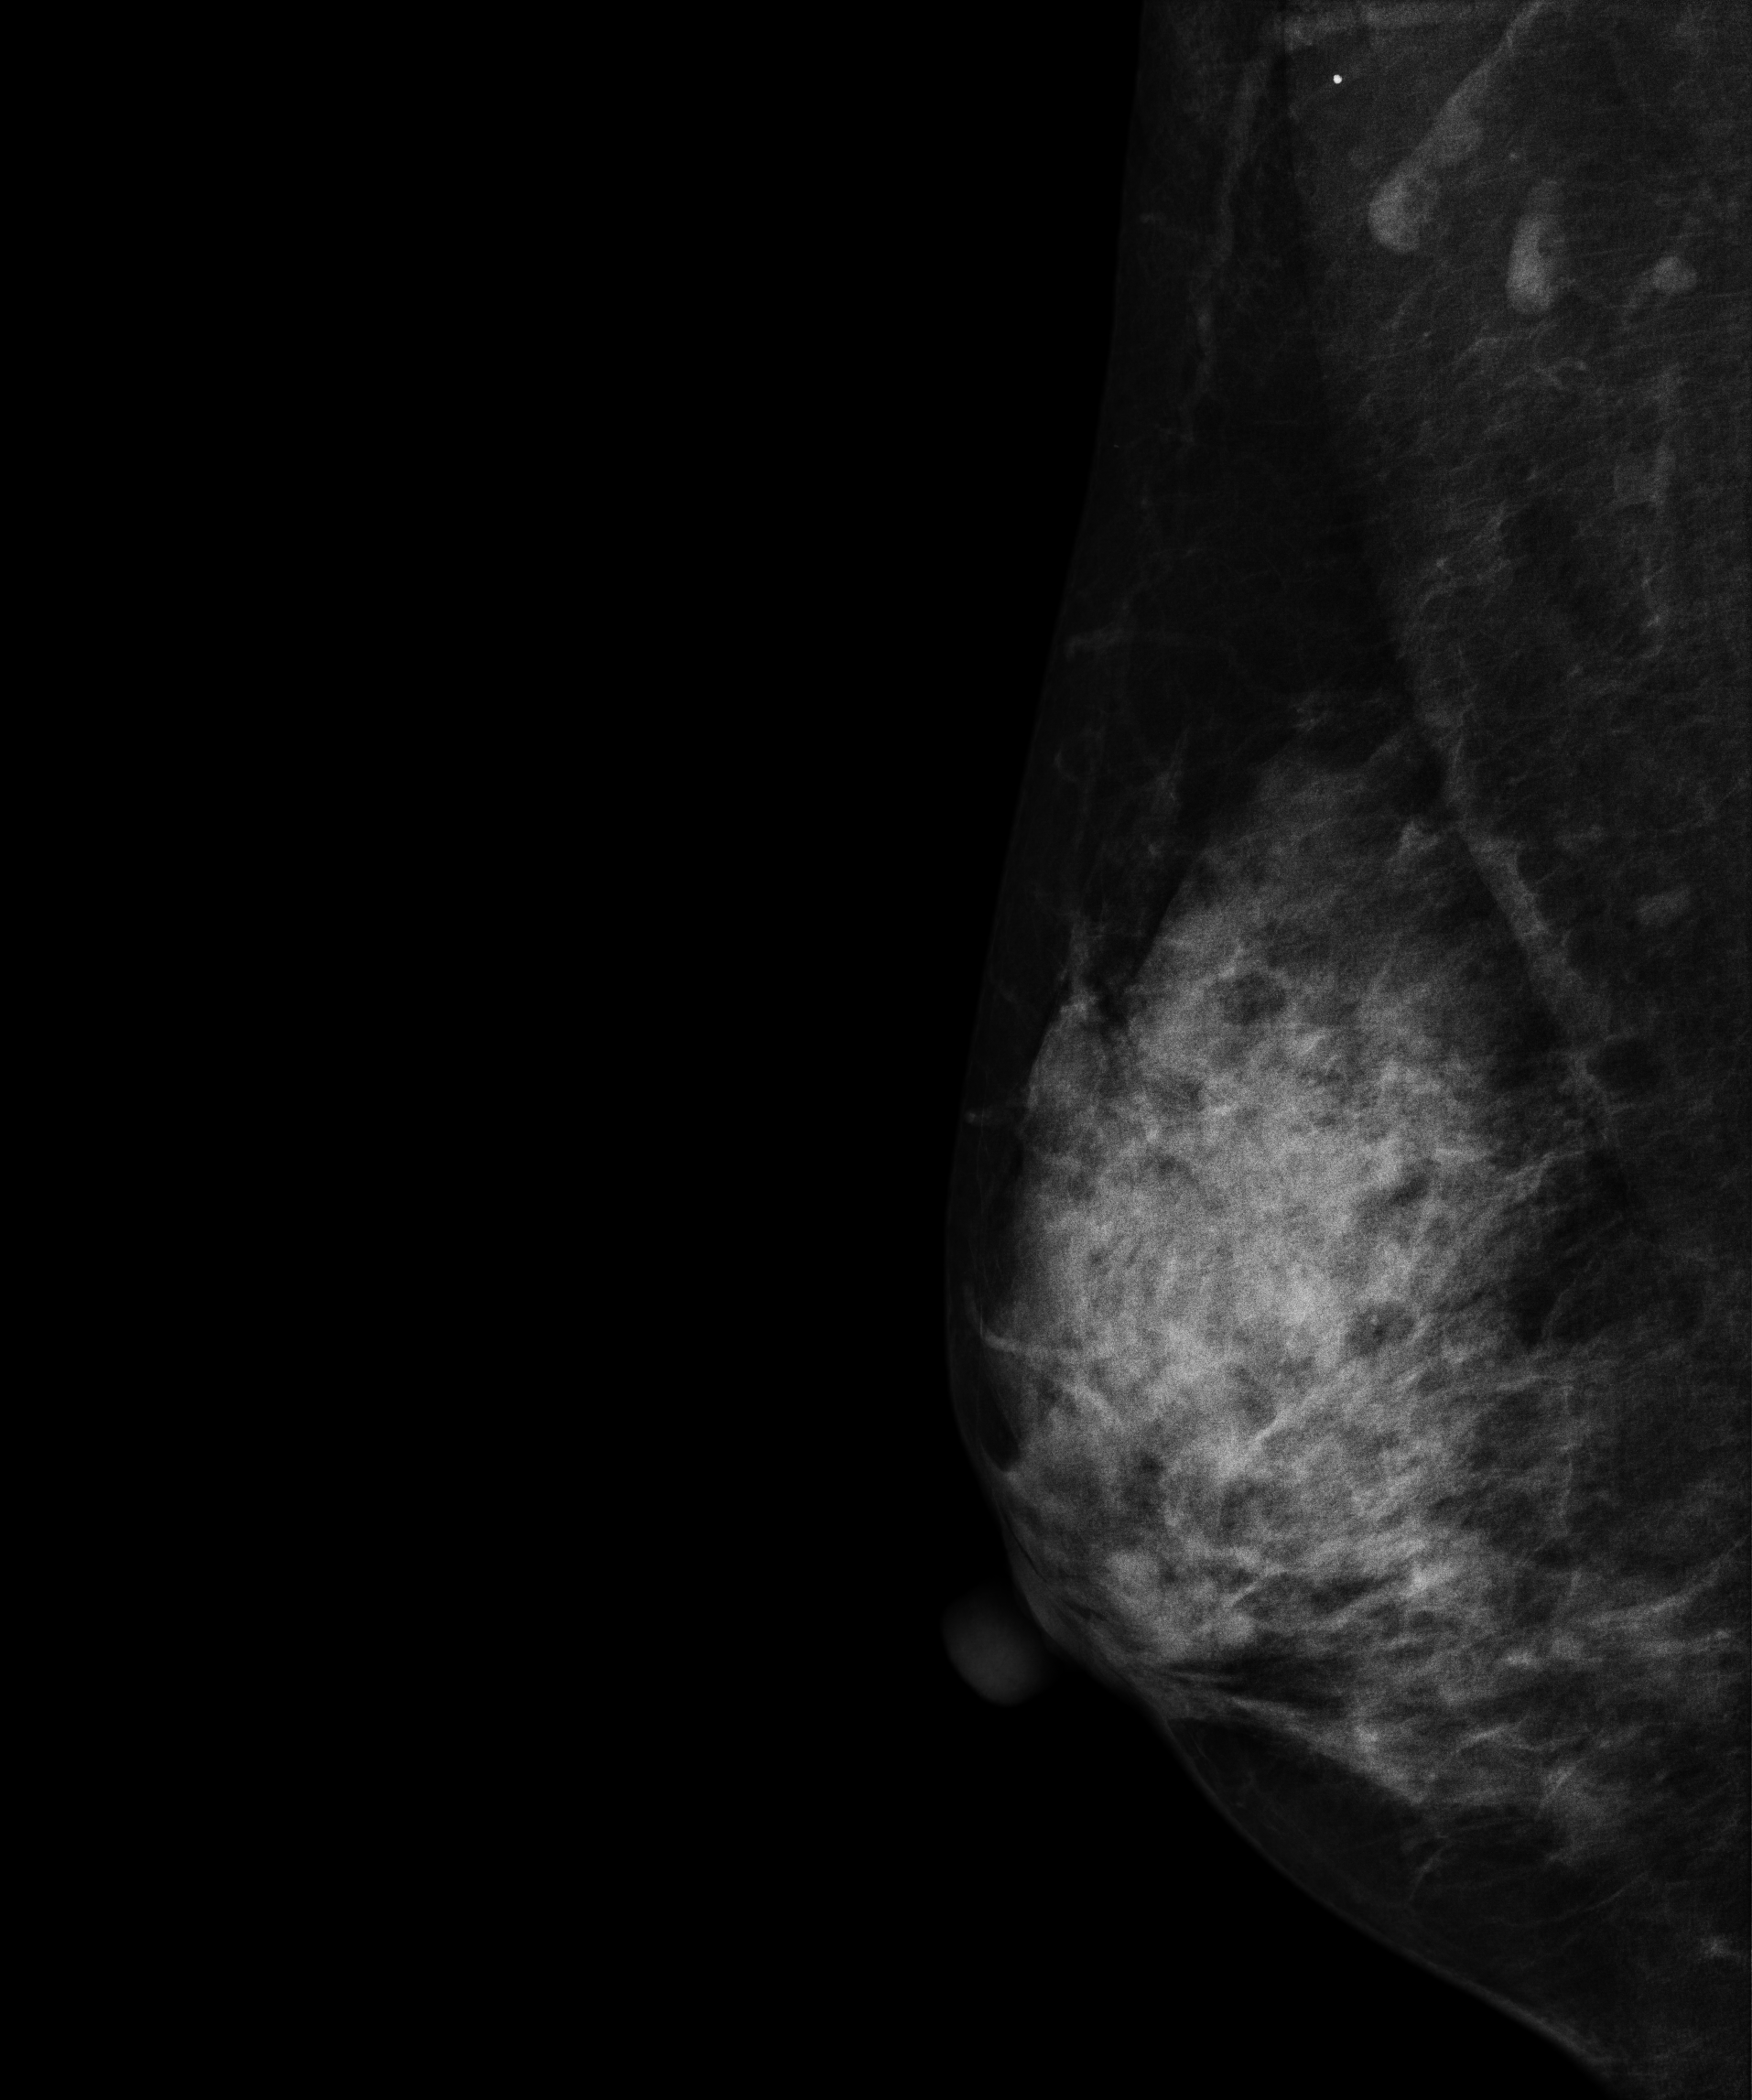
Right-breast mammogram, medio-lateral oblique. 44-year-old patient.
Contralateral breast — no documented abnormality on this side.